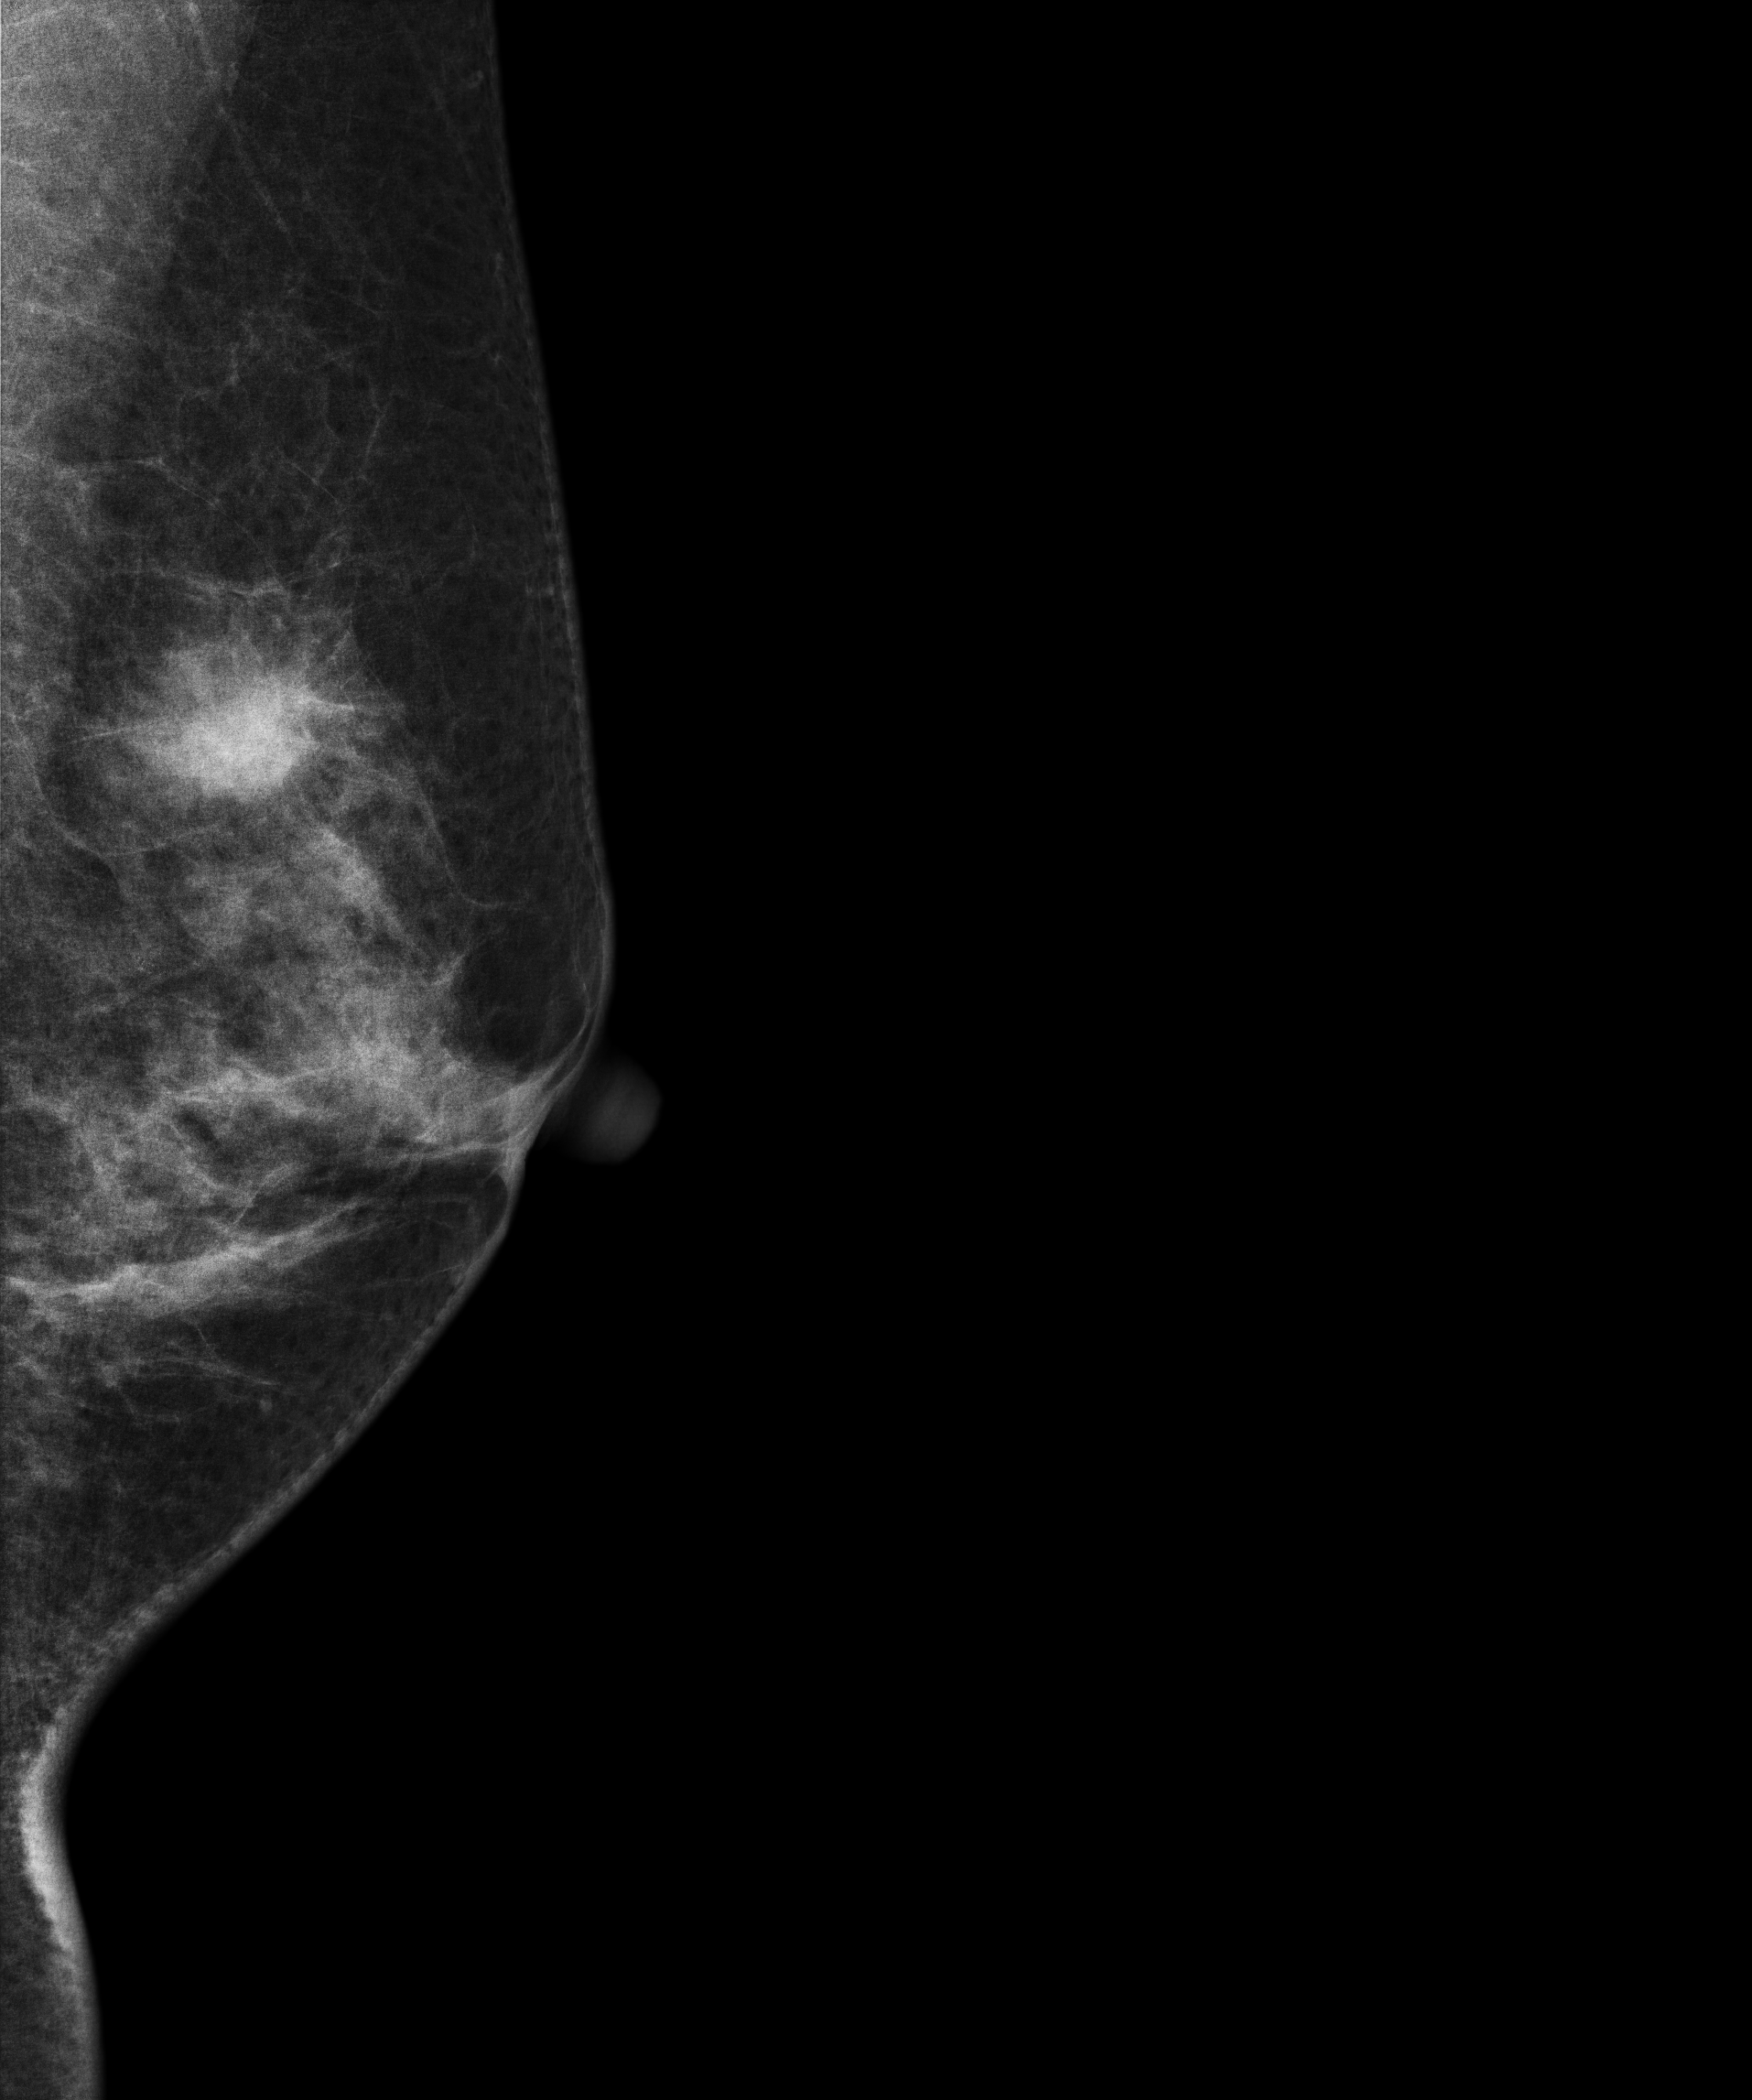
MLO mammogram of the left breast. 51 y/o patient.
This breast has a mass, biopsy-confirmed malignant. Molecular subtype: luminal B.